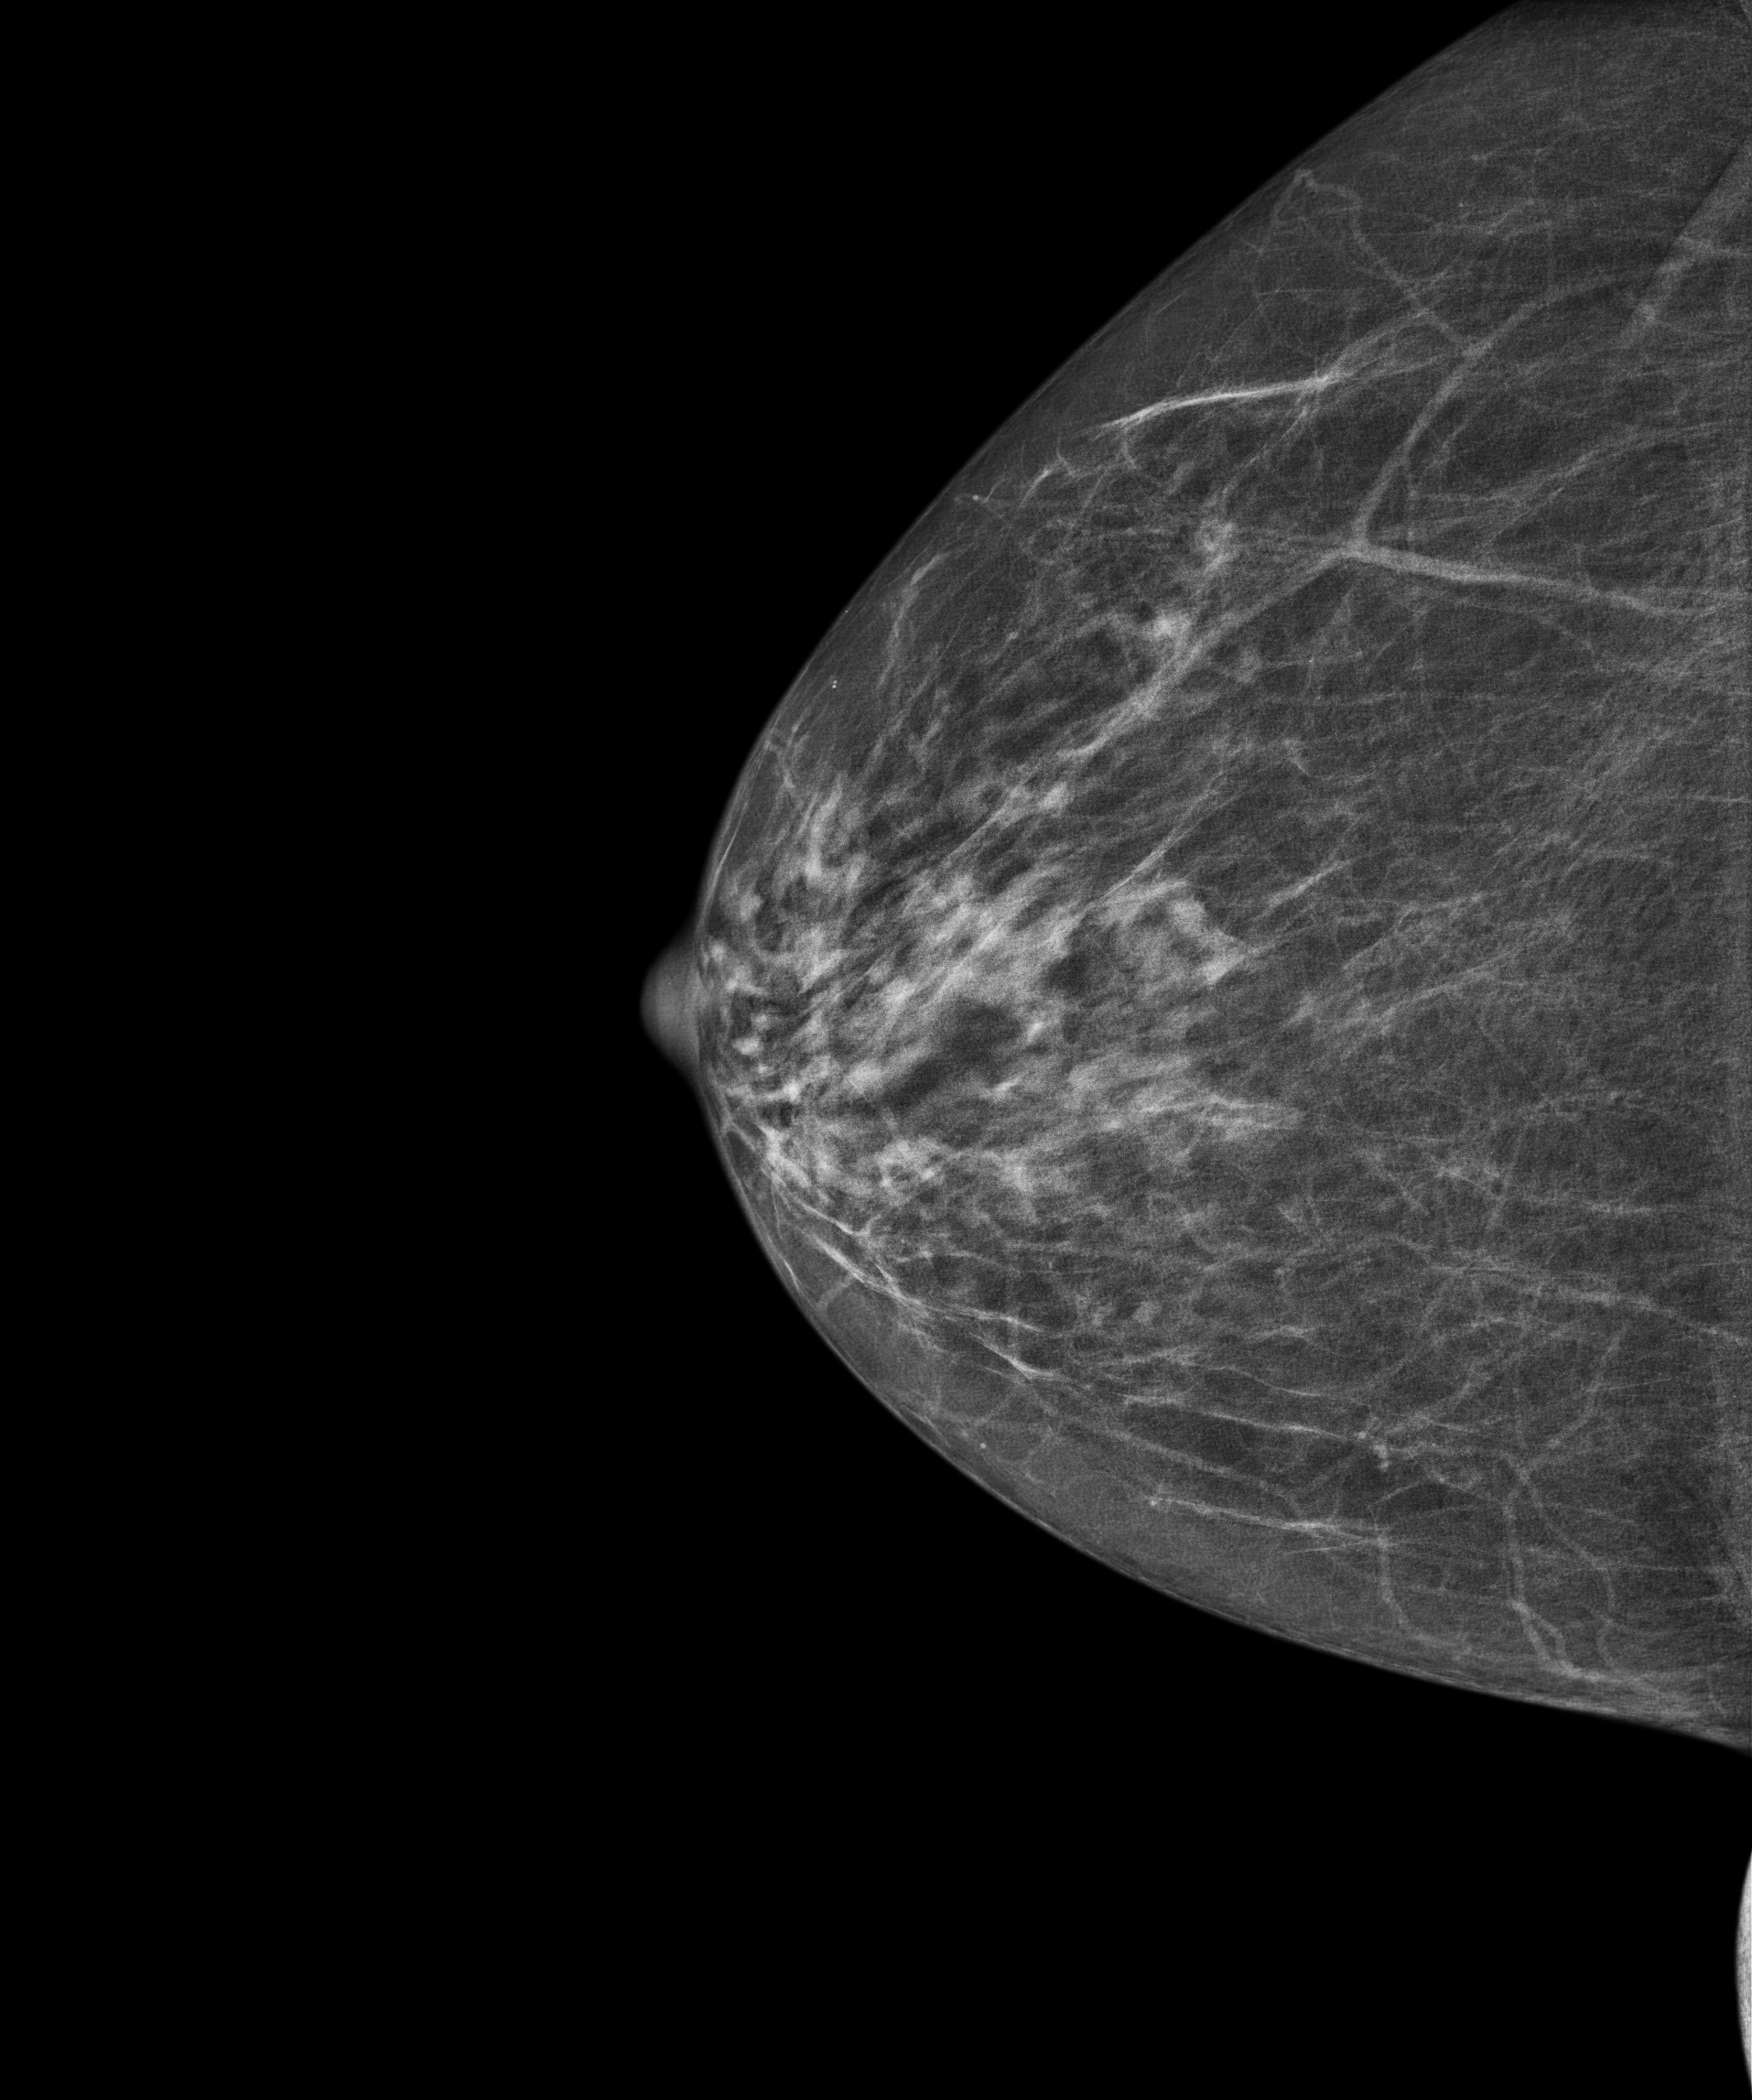
Mammogram — right CC. 69-year-old patient.
Contralateral breast — no documented abnormality on this side.